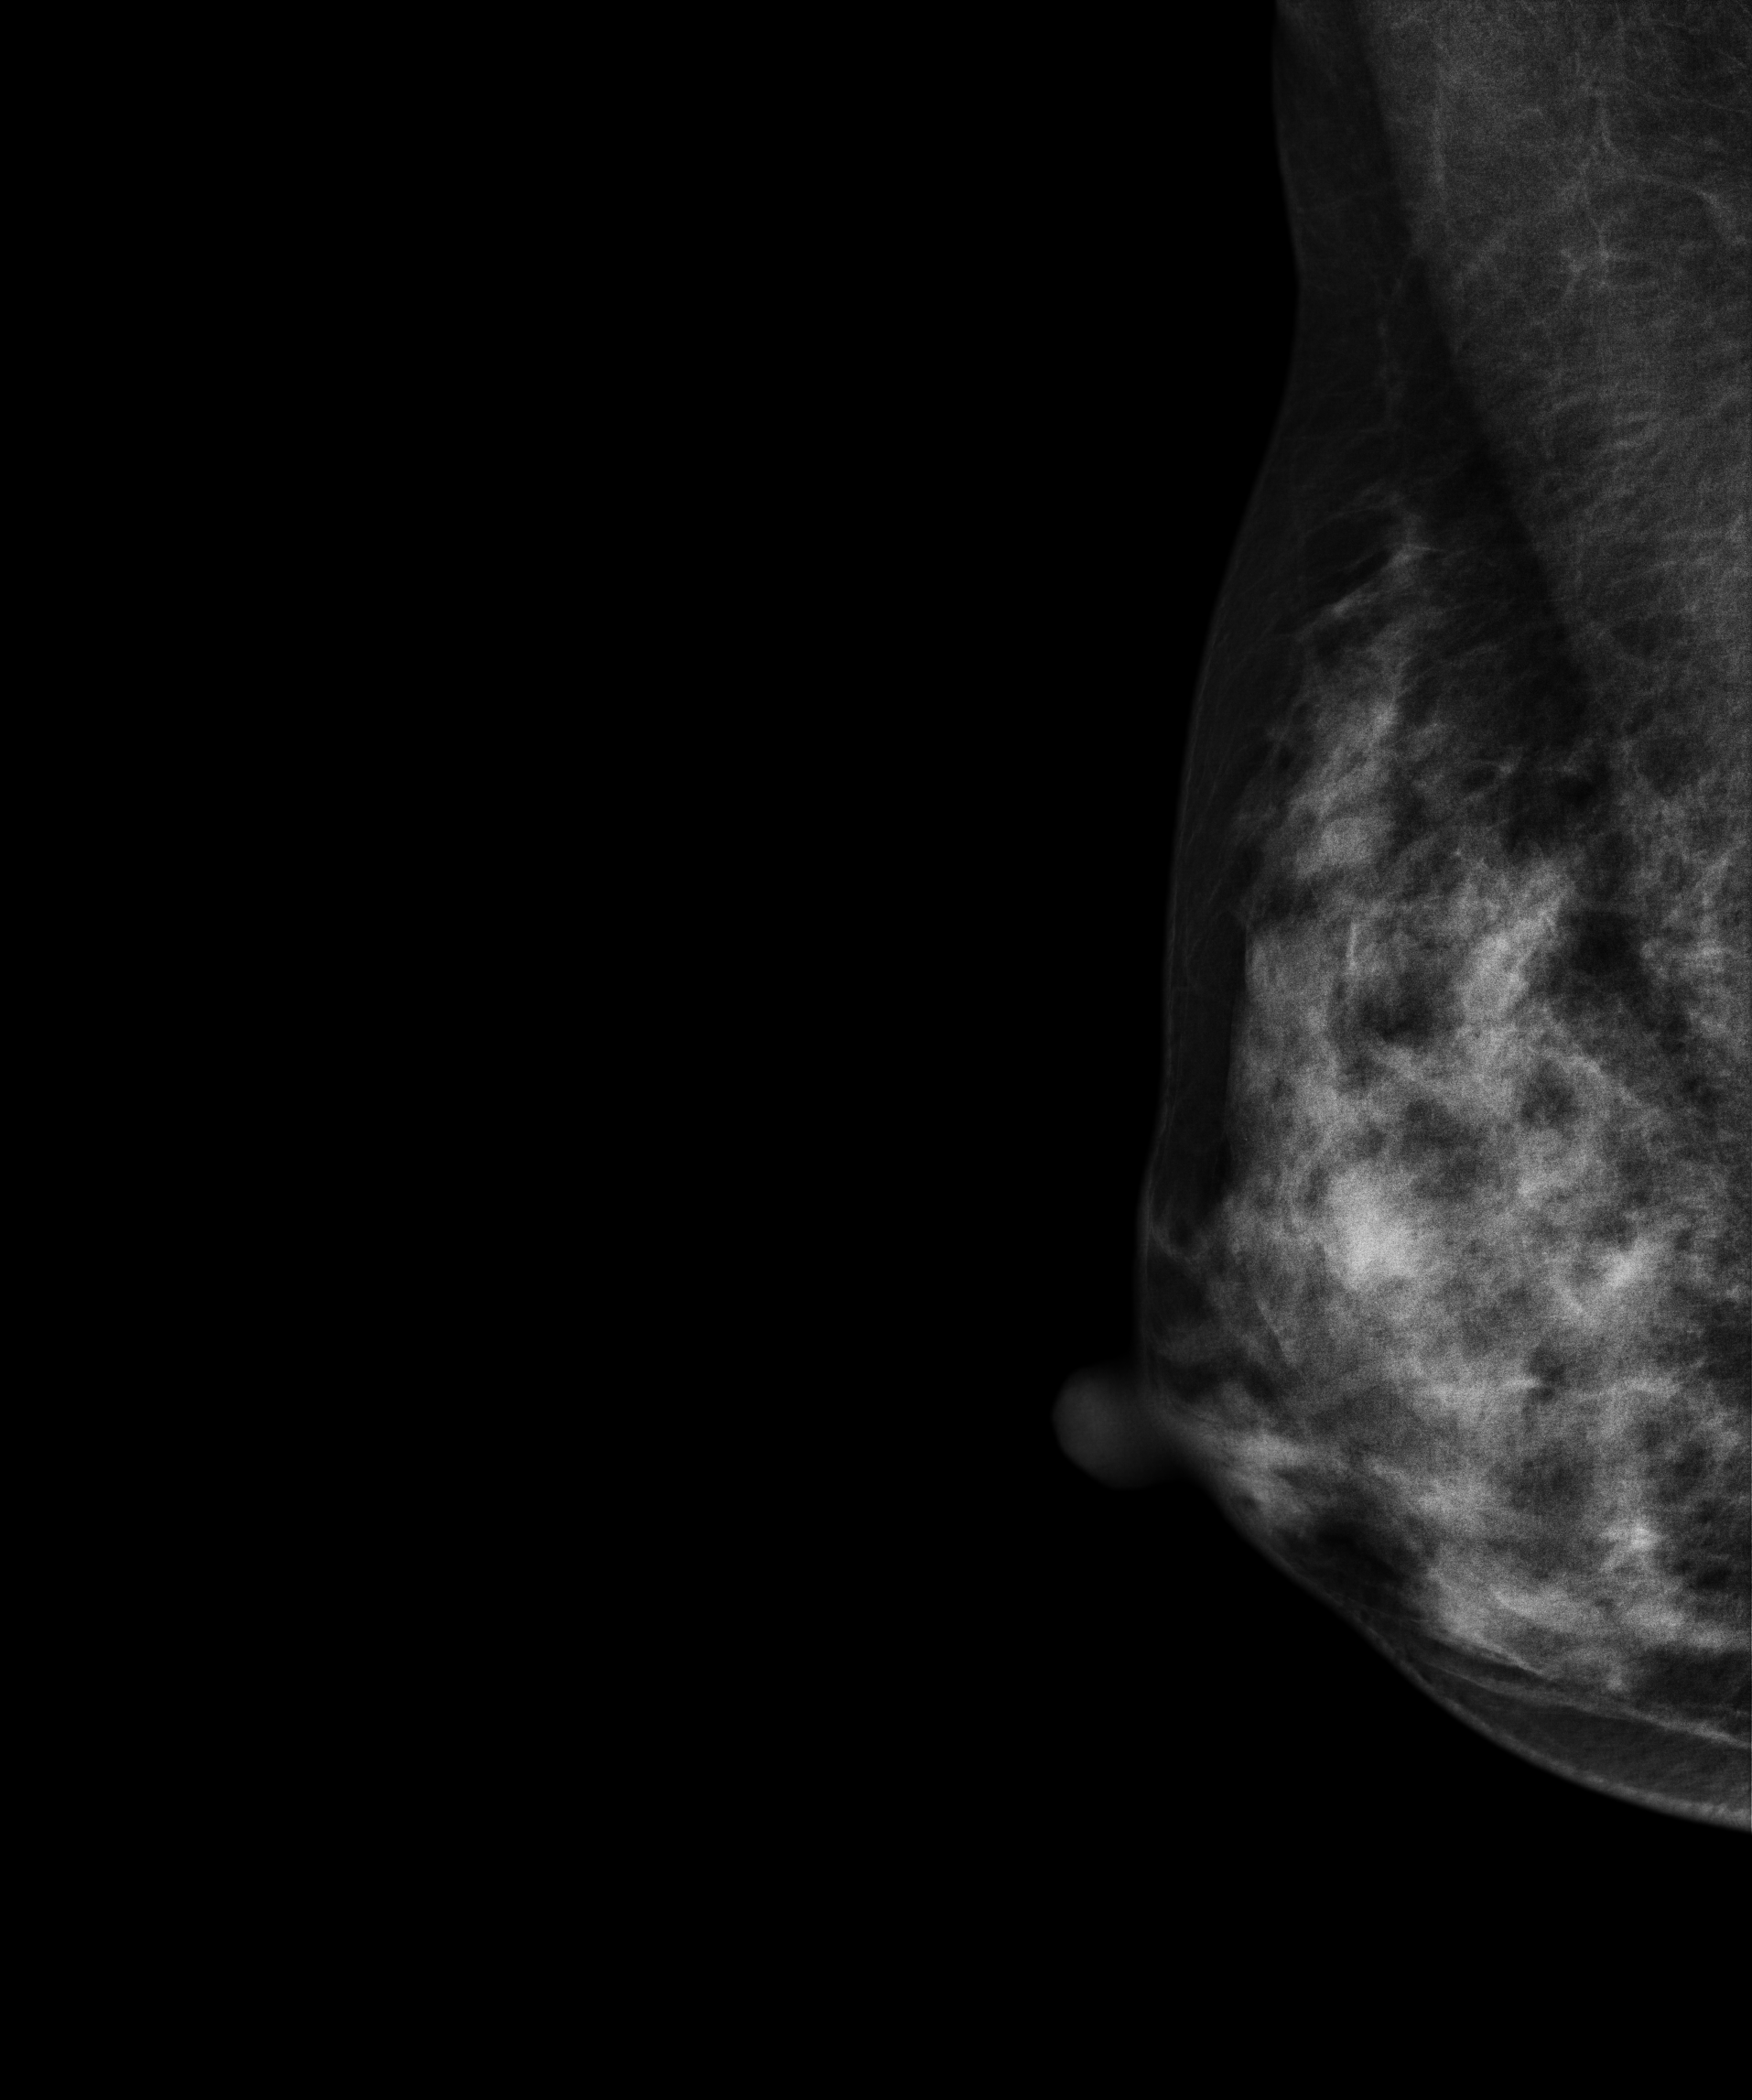
Mammogram — right medio-lateral oblique. Patient age 30.
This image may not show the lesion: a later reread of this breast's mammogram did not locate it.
This breast has a mass, pathology-confirmed benign.